Mammogram — right cranio-caudal. 51 y/o patient.
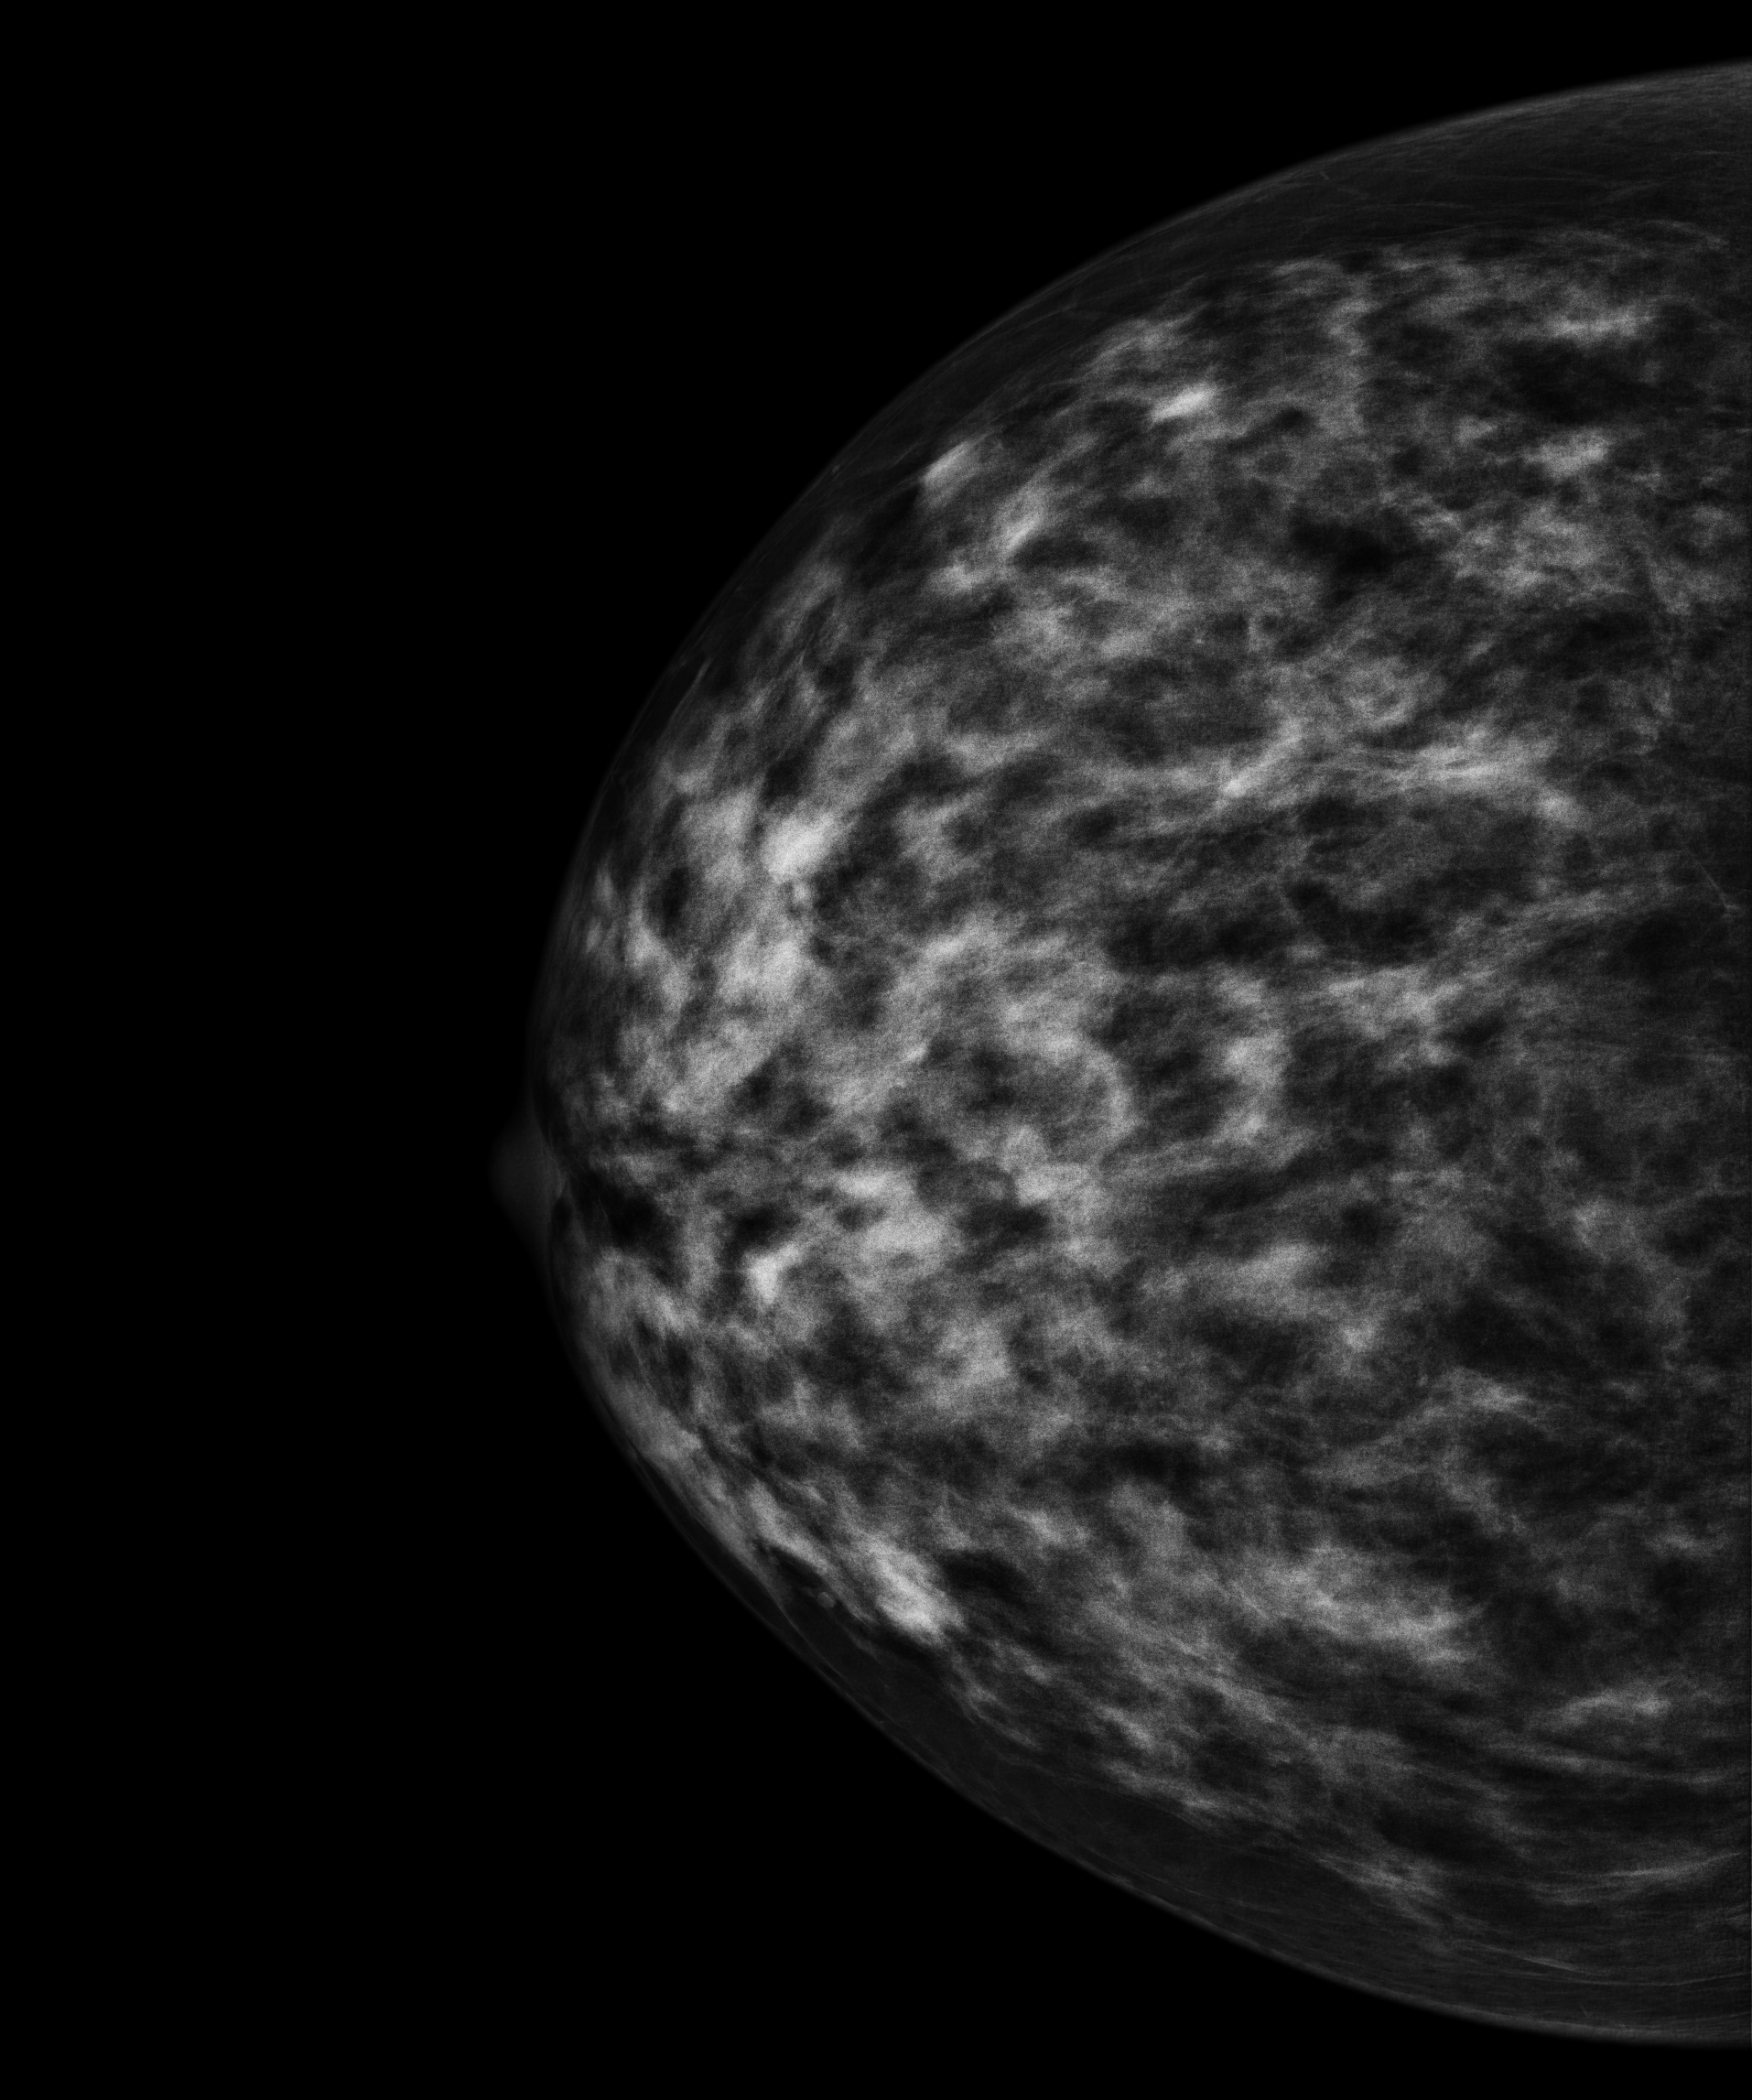
This breast has a mass, biopsy-confirmed malignant. Molecular subtype: luminal B.